Right-breast mammogram, cranio-caudal. Patient age 47.
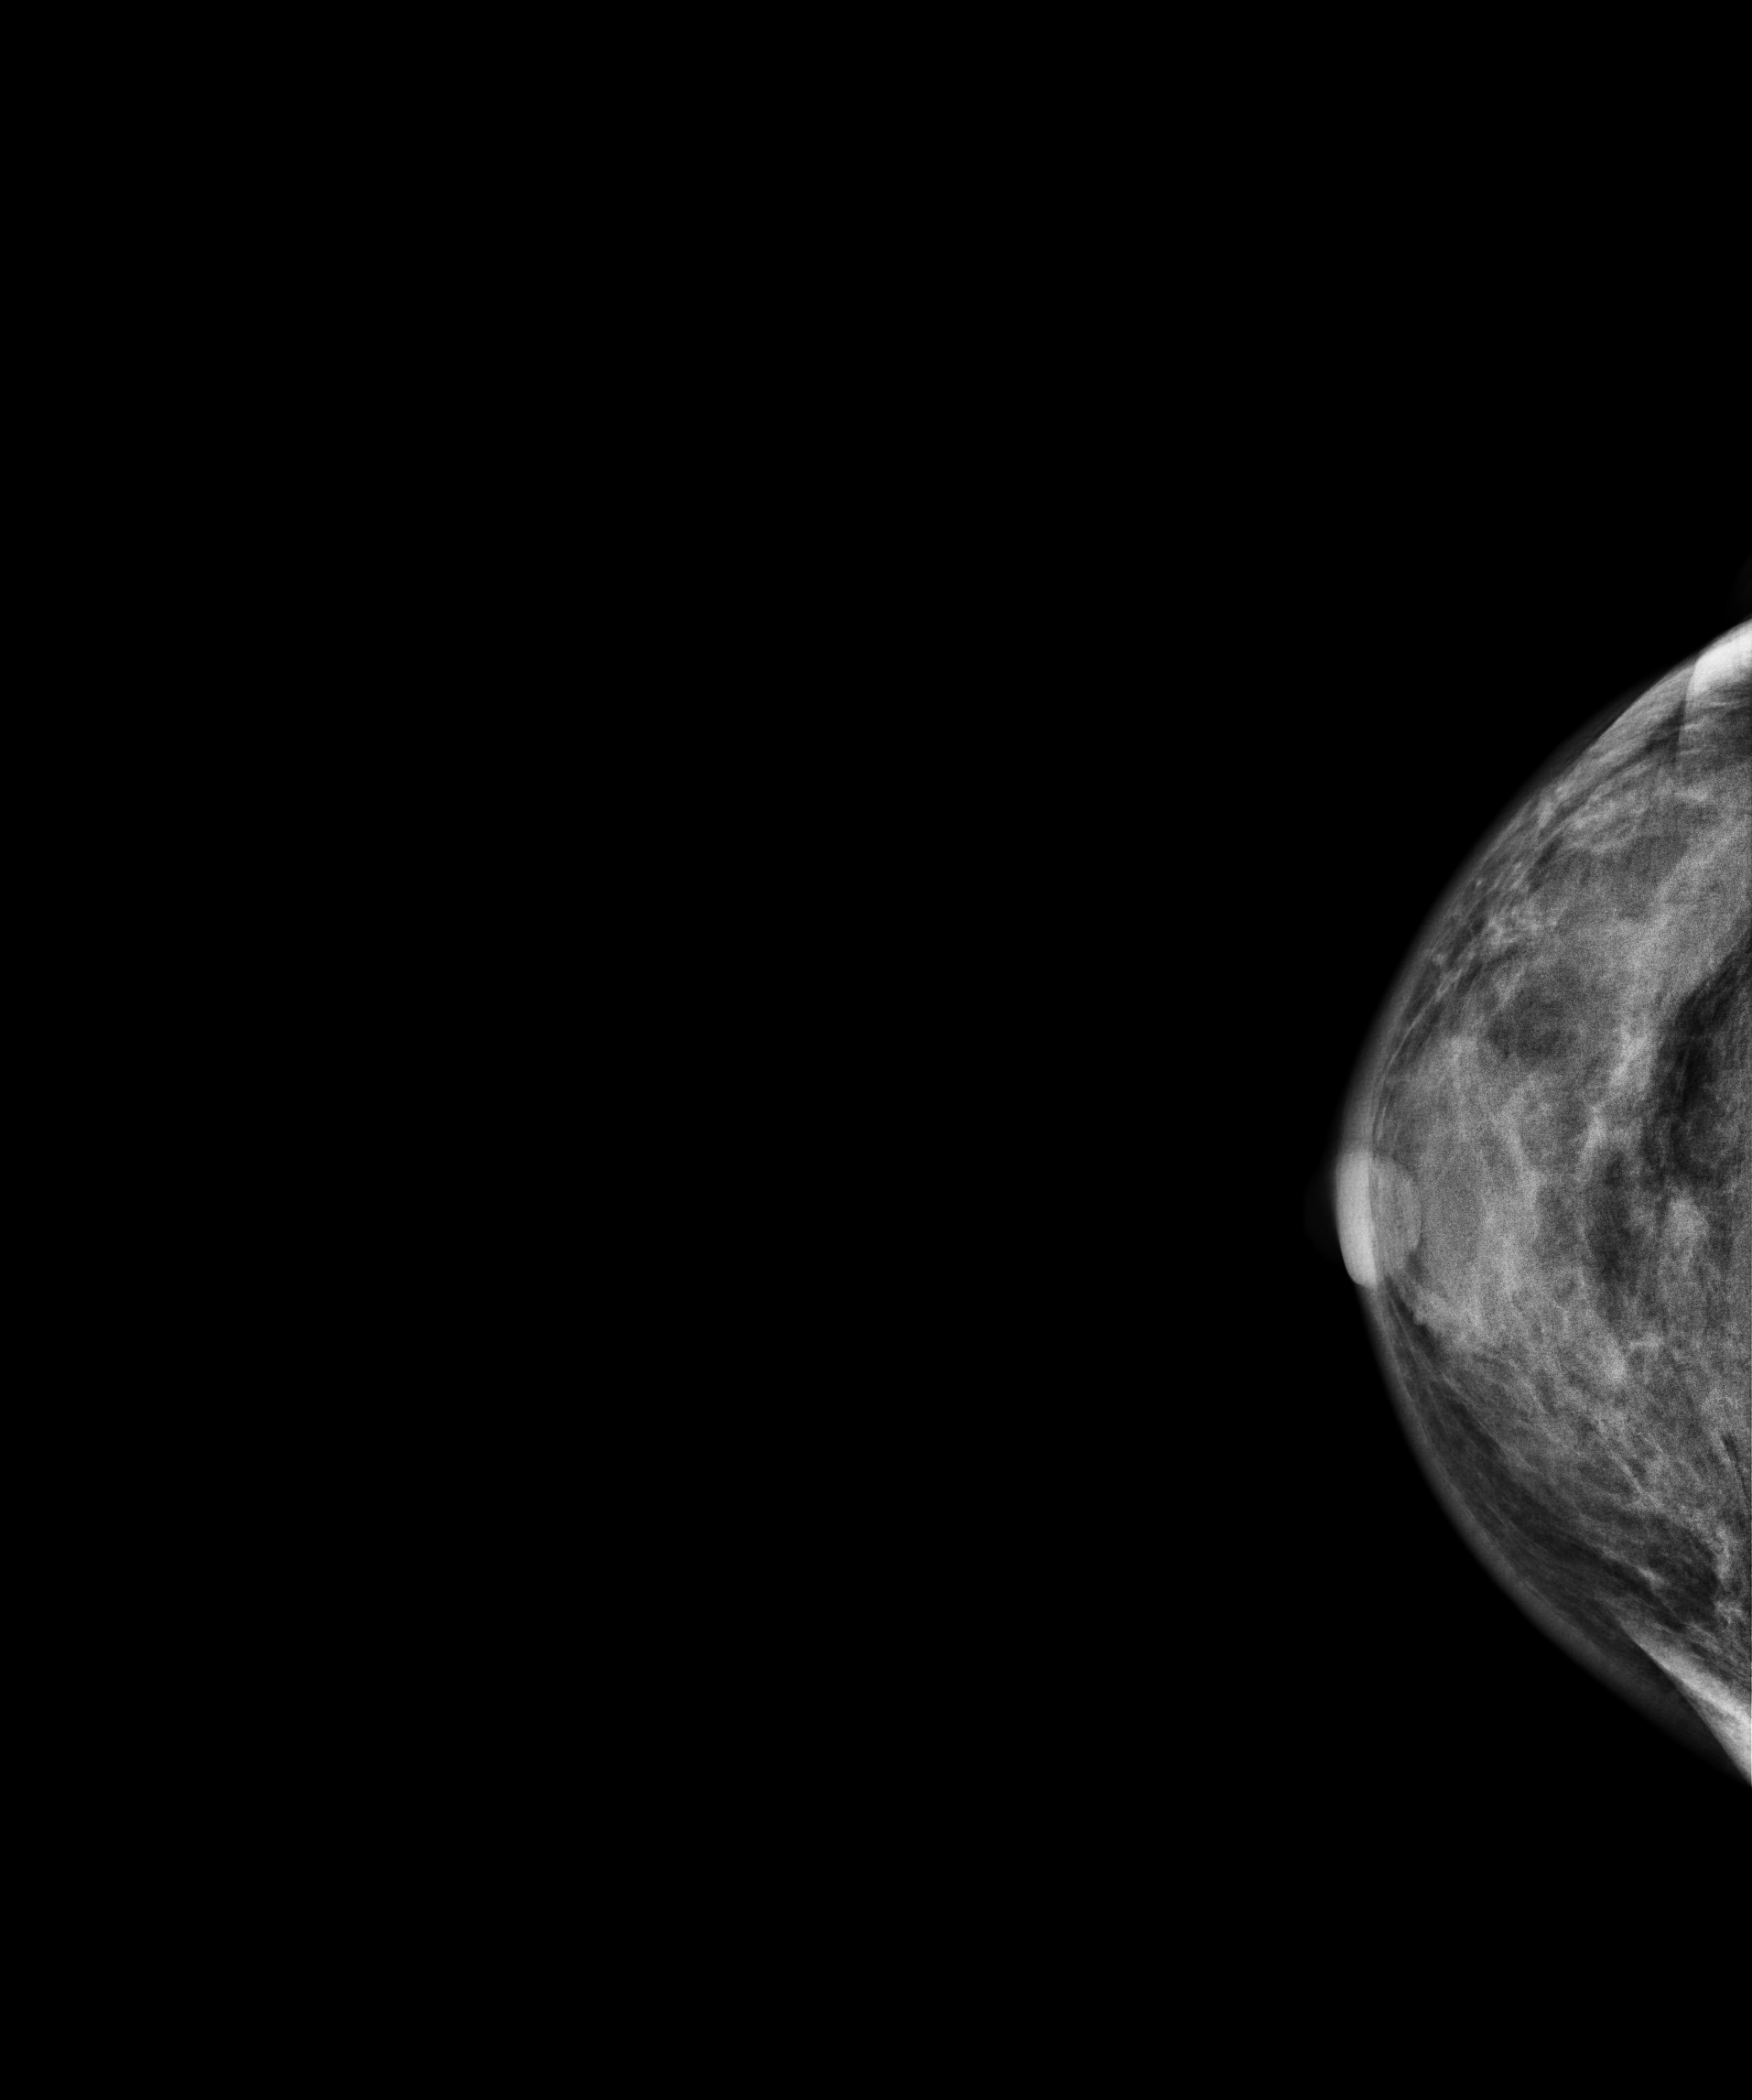
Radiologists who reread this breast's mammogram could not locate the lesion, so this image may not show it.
This breast has a mass, biopsy-proven malignant. Molecular subtype: triple-negative.